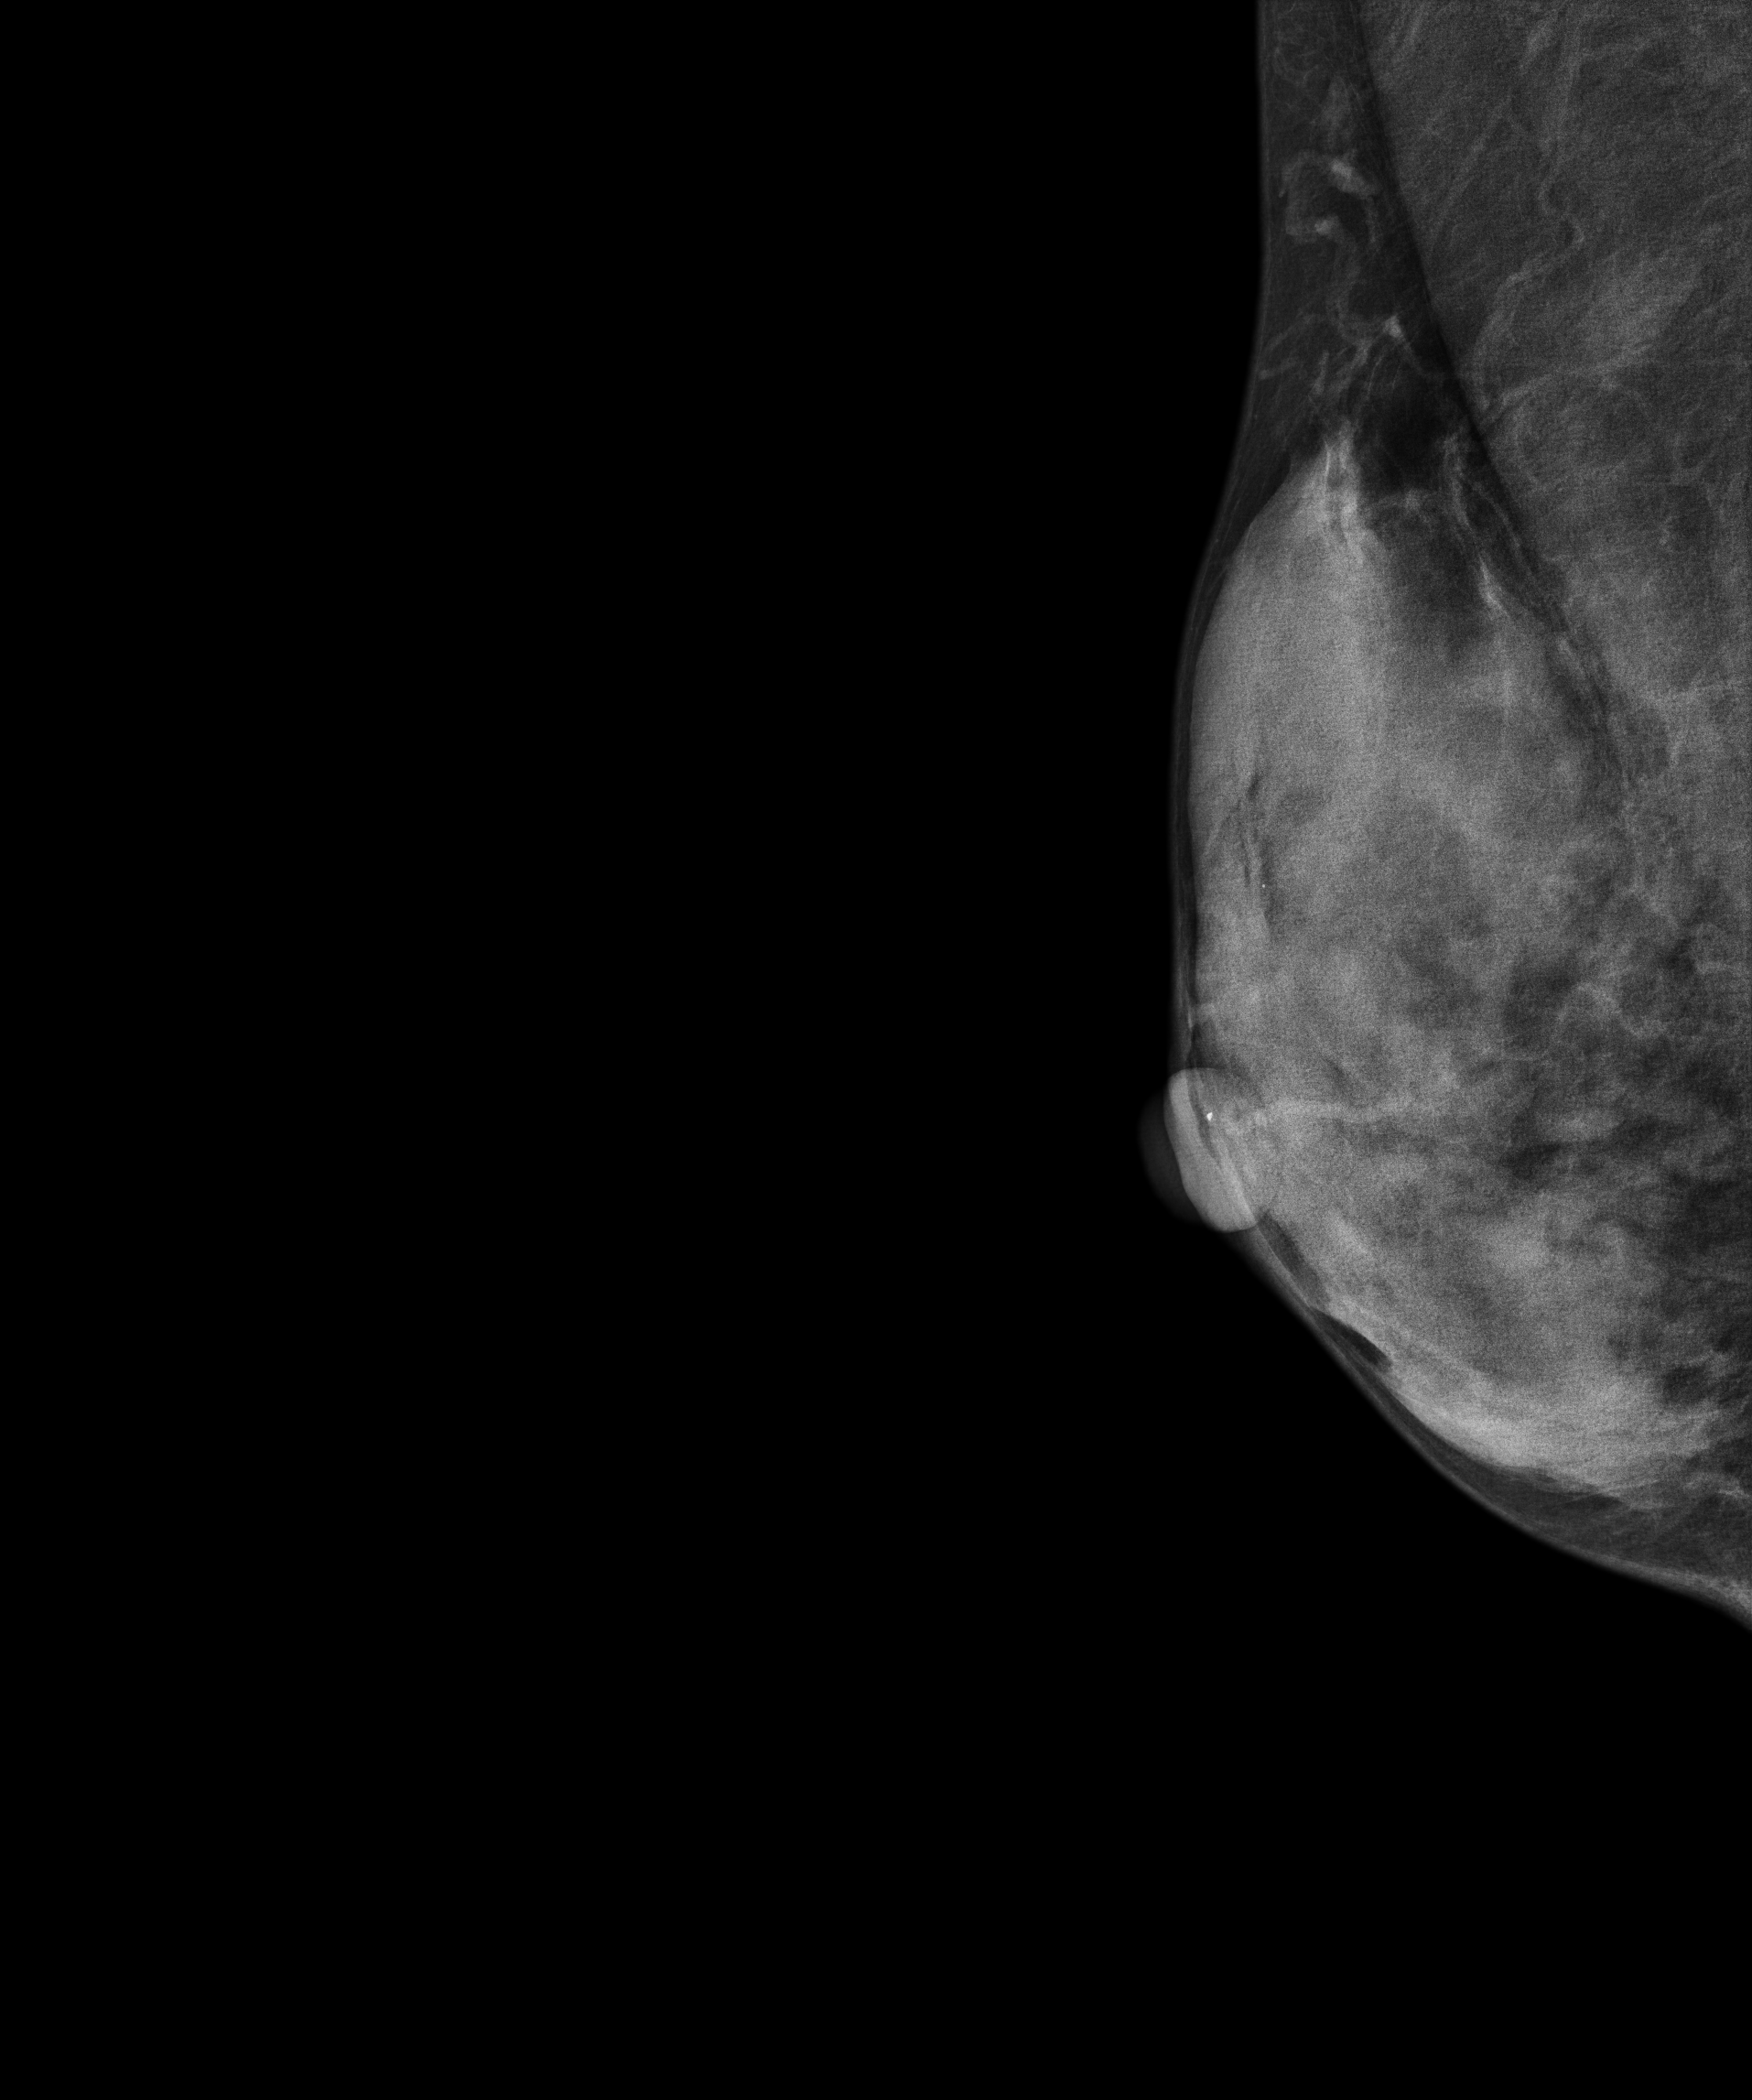
Medio-lateral oblique mammogram of the right breast. 50 y/o patient.
Contralateral breast — no documented abnormality on this side.